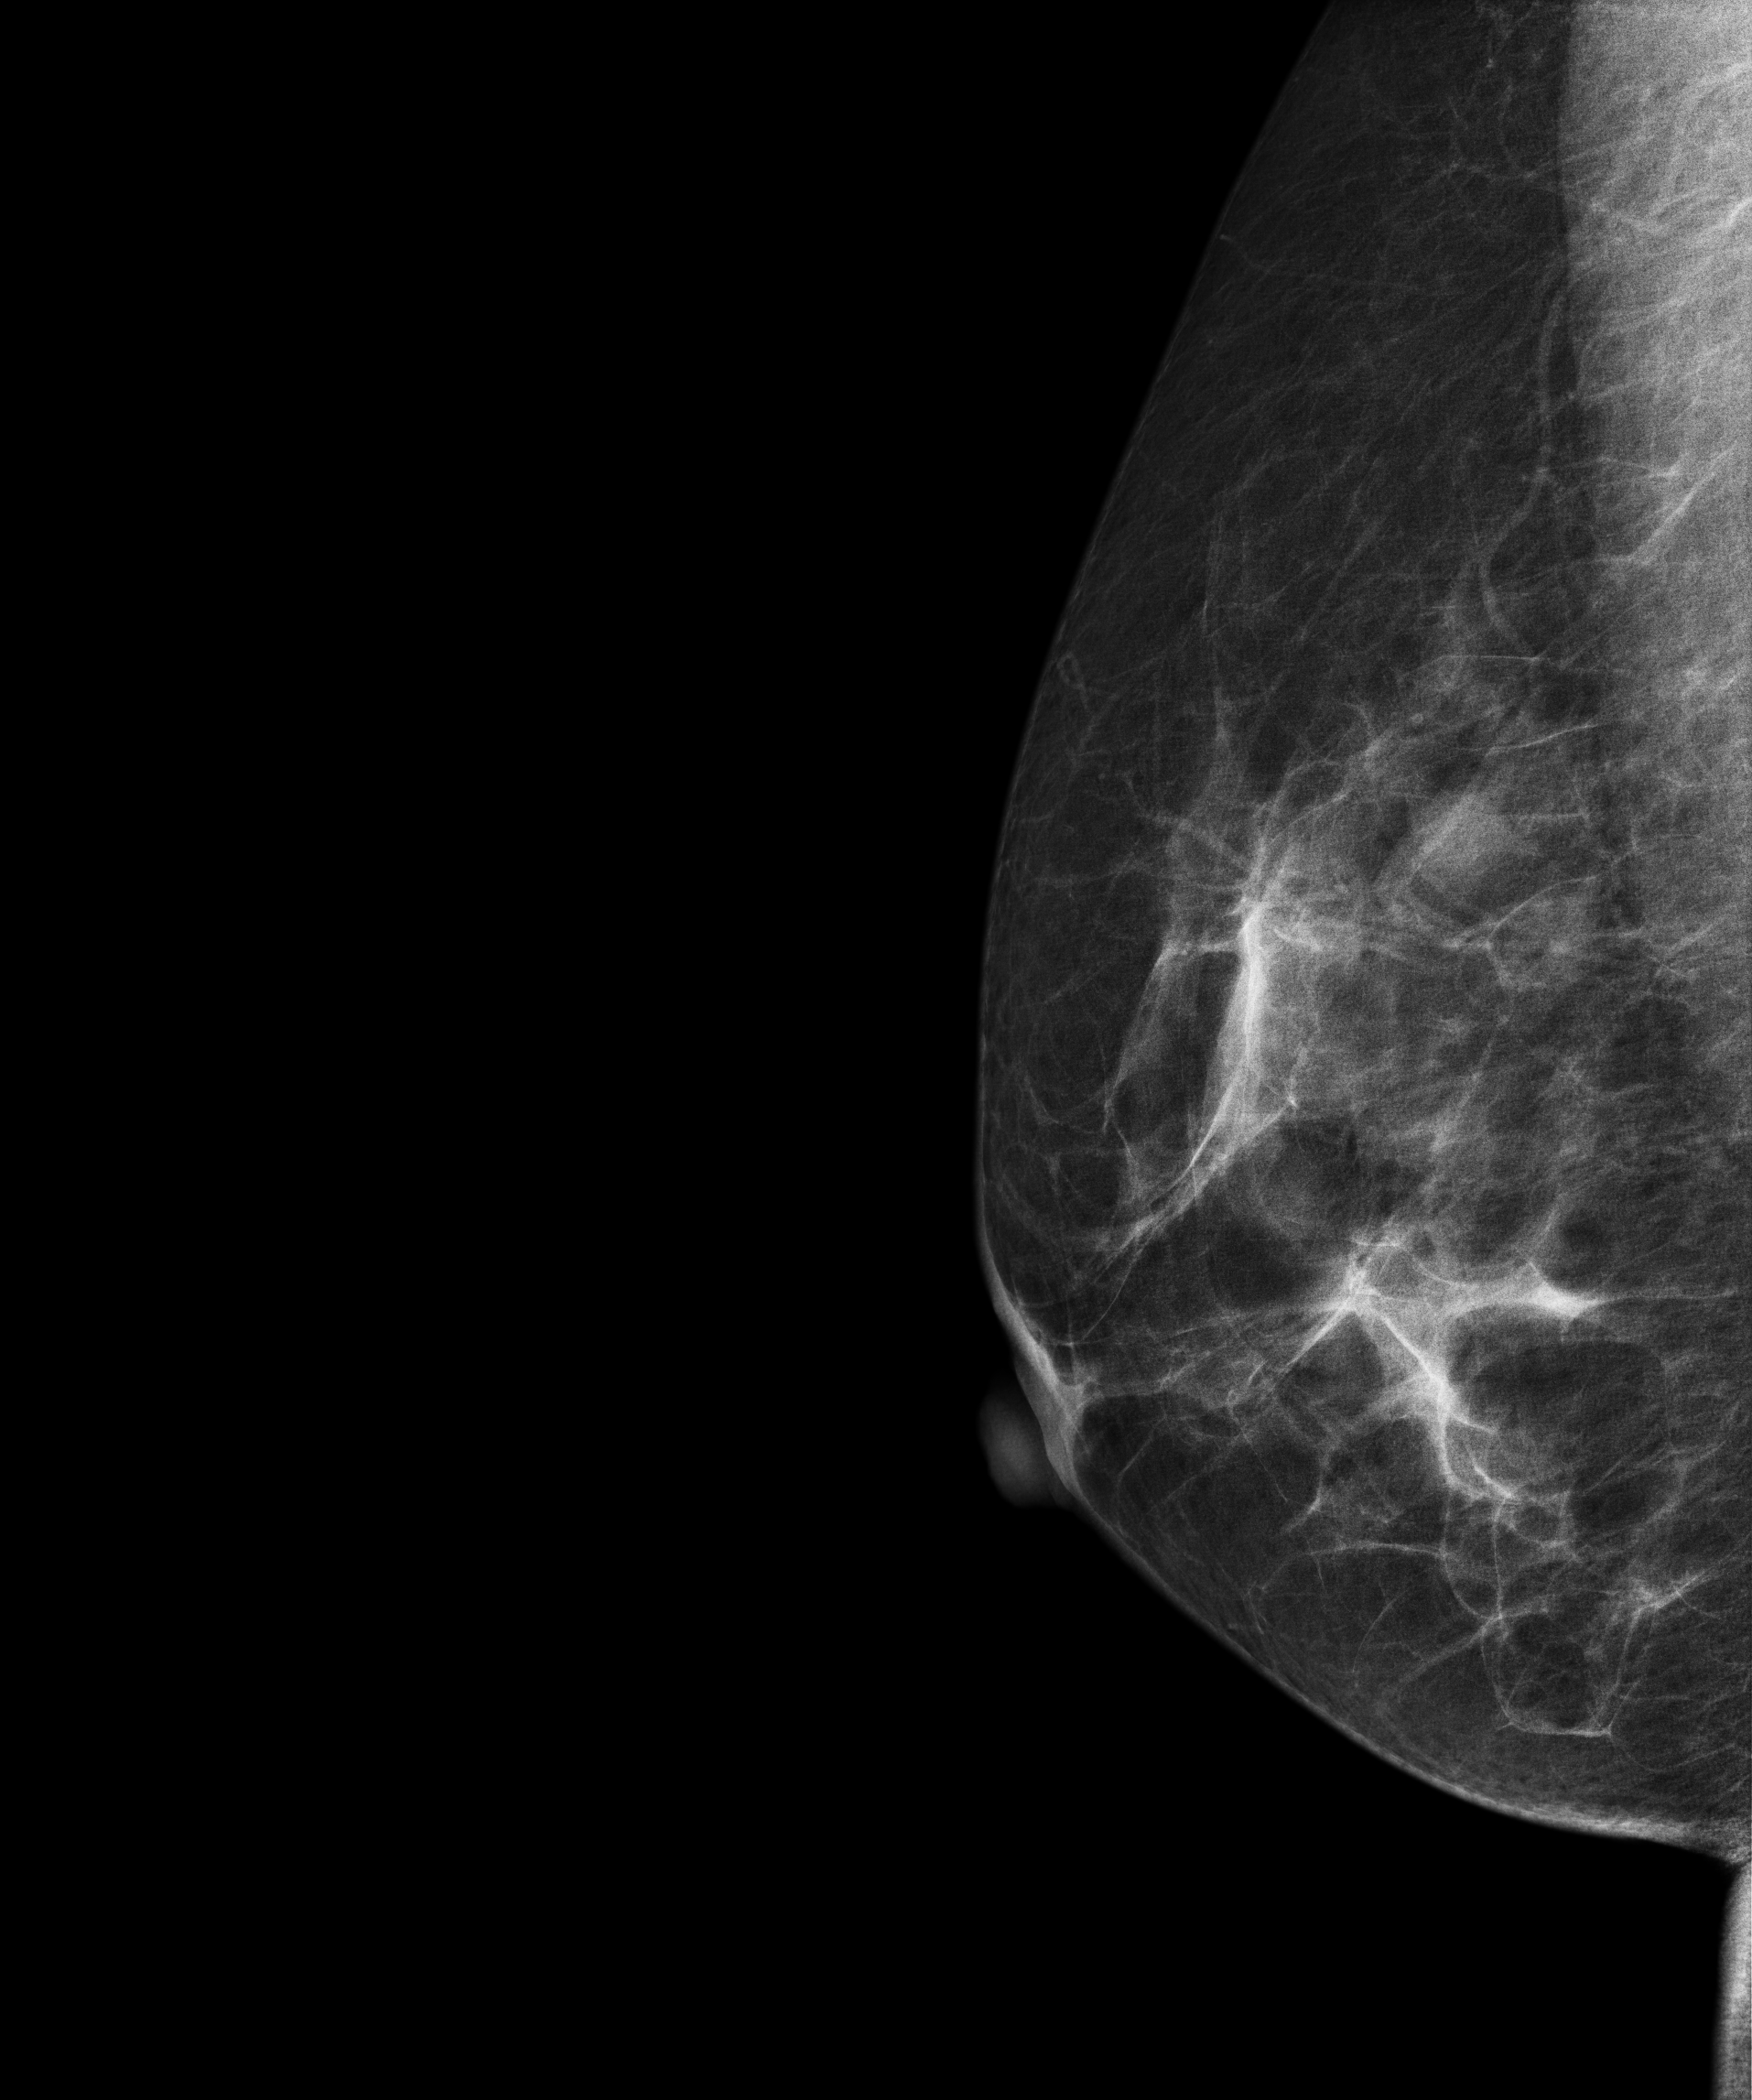
Digital mammography. Right breast, medio-lateral oblique projection. Patient age 48.
Contralateral breast — no documented abnormality on this side.